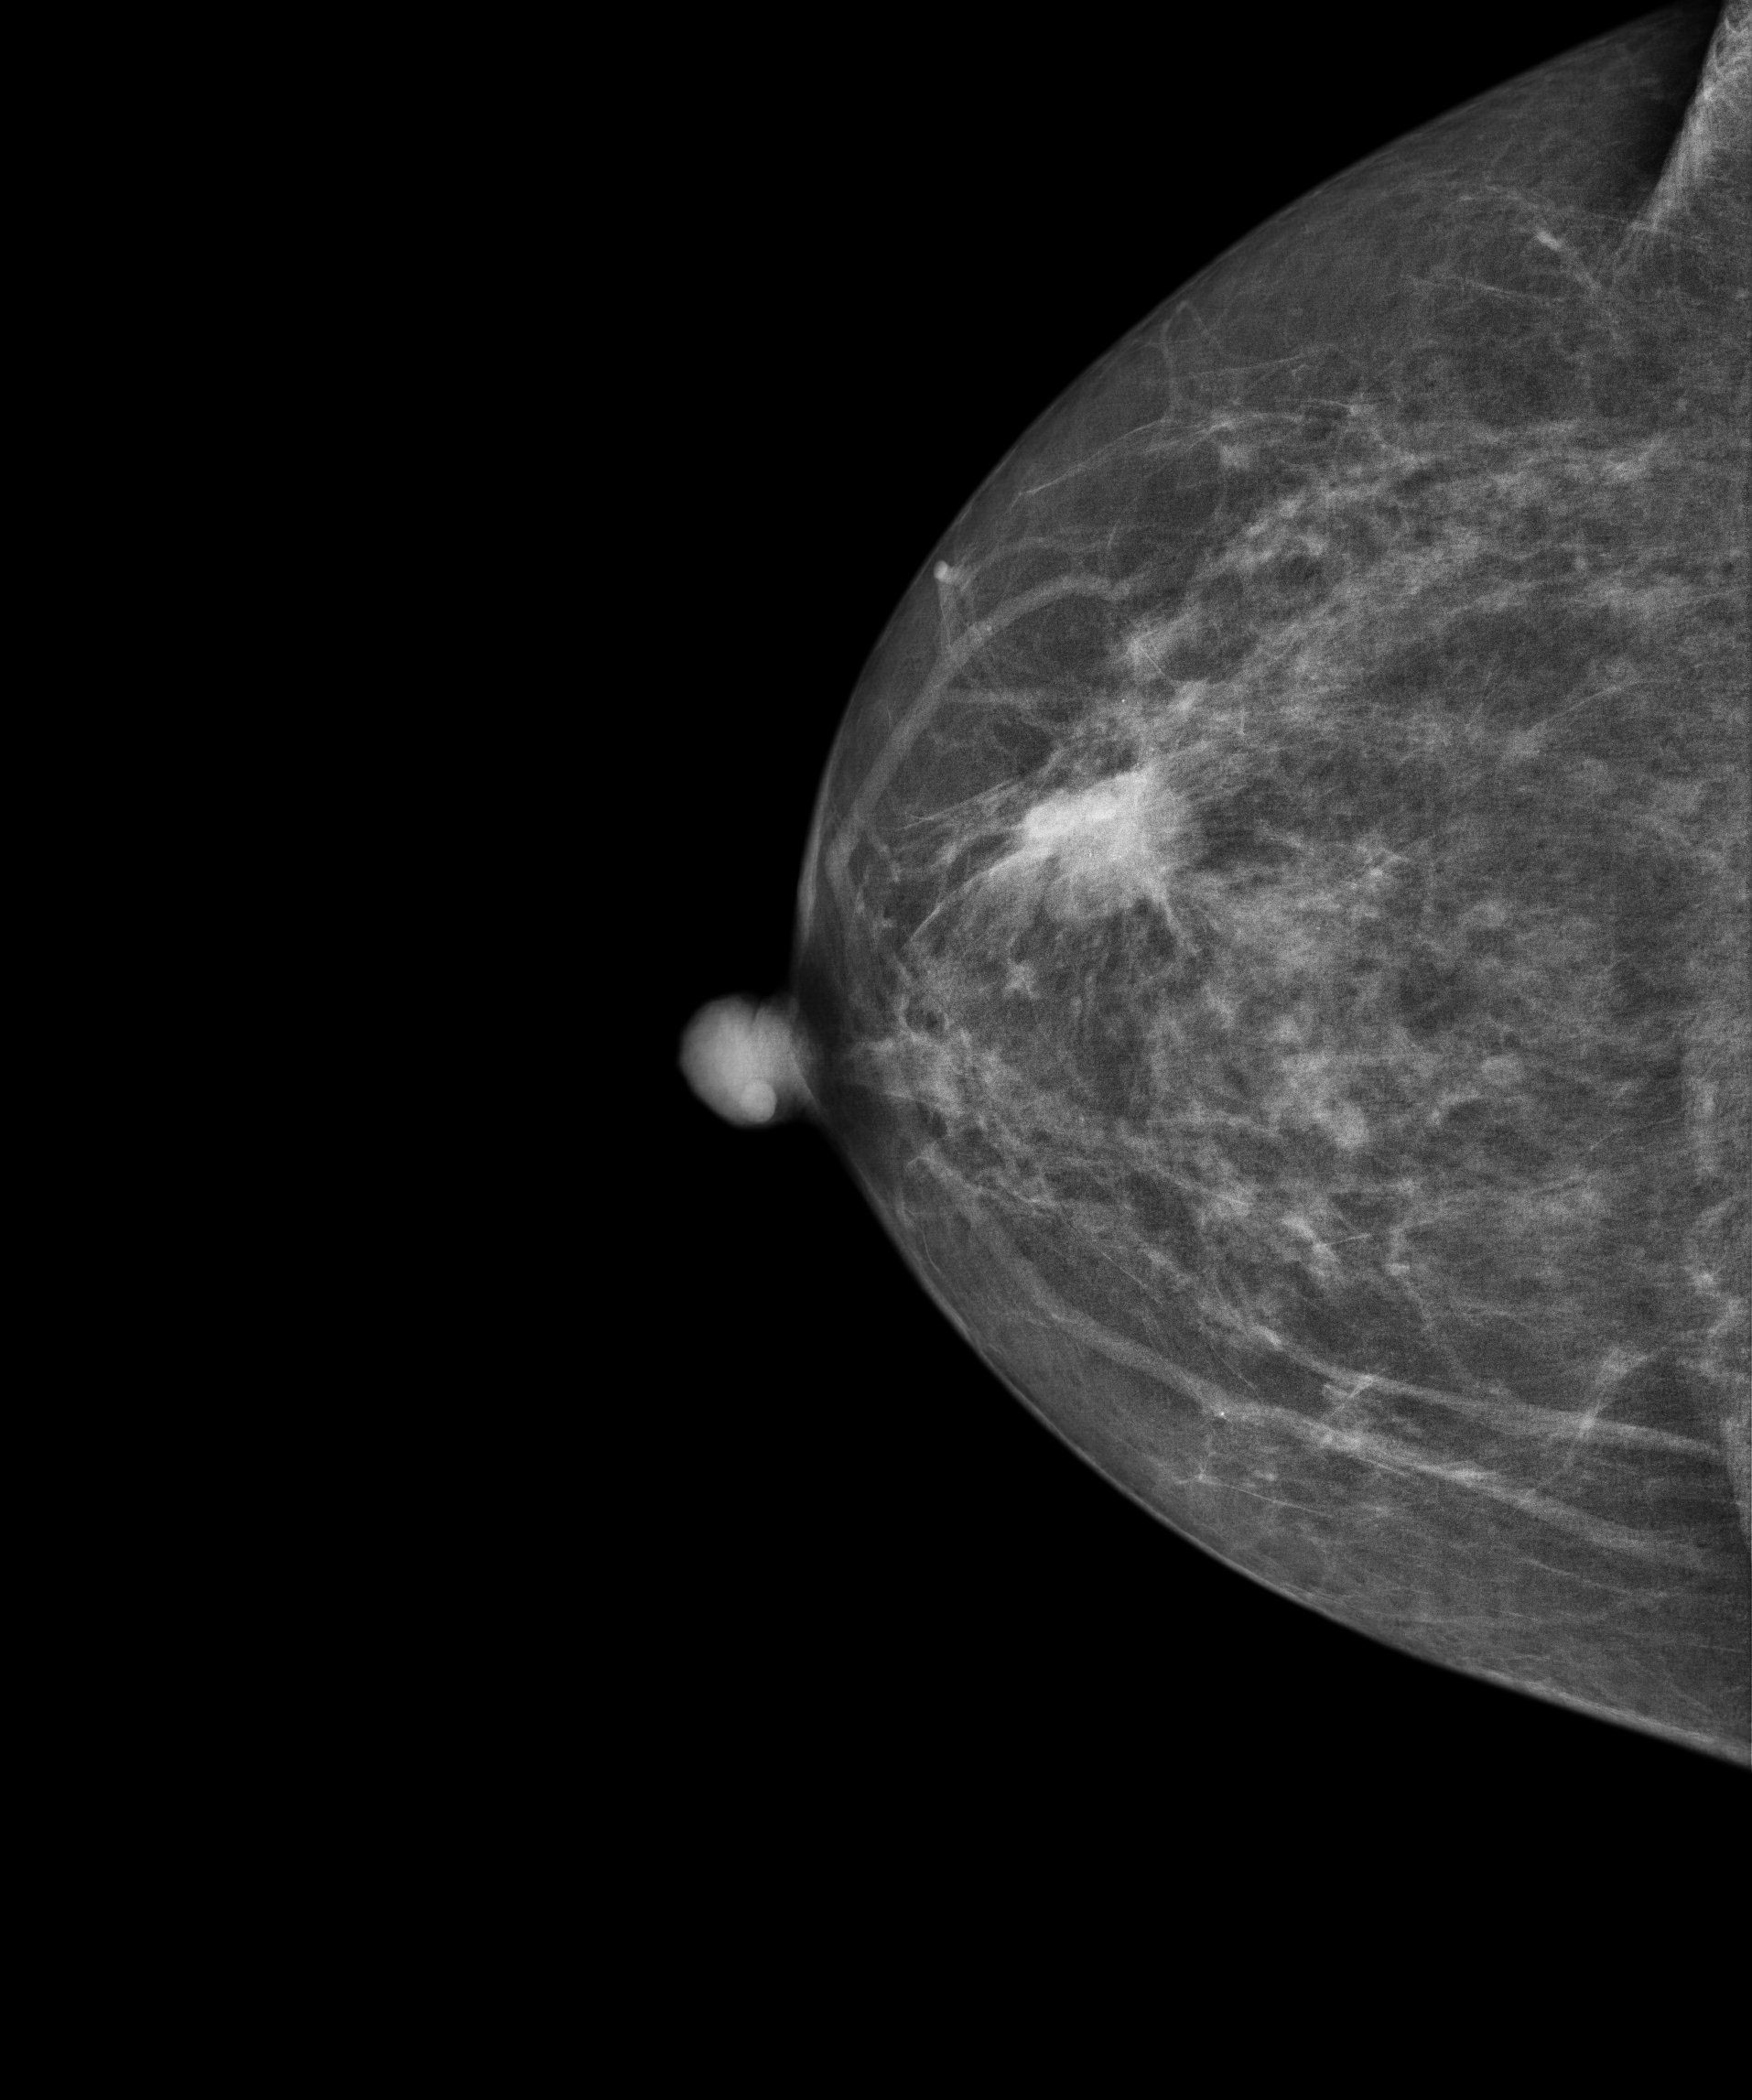
Cranio-caudal mammogram of the right breast. 75 y/o patient.
This breast has a mass, biopsy-confirmed malignant.